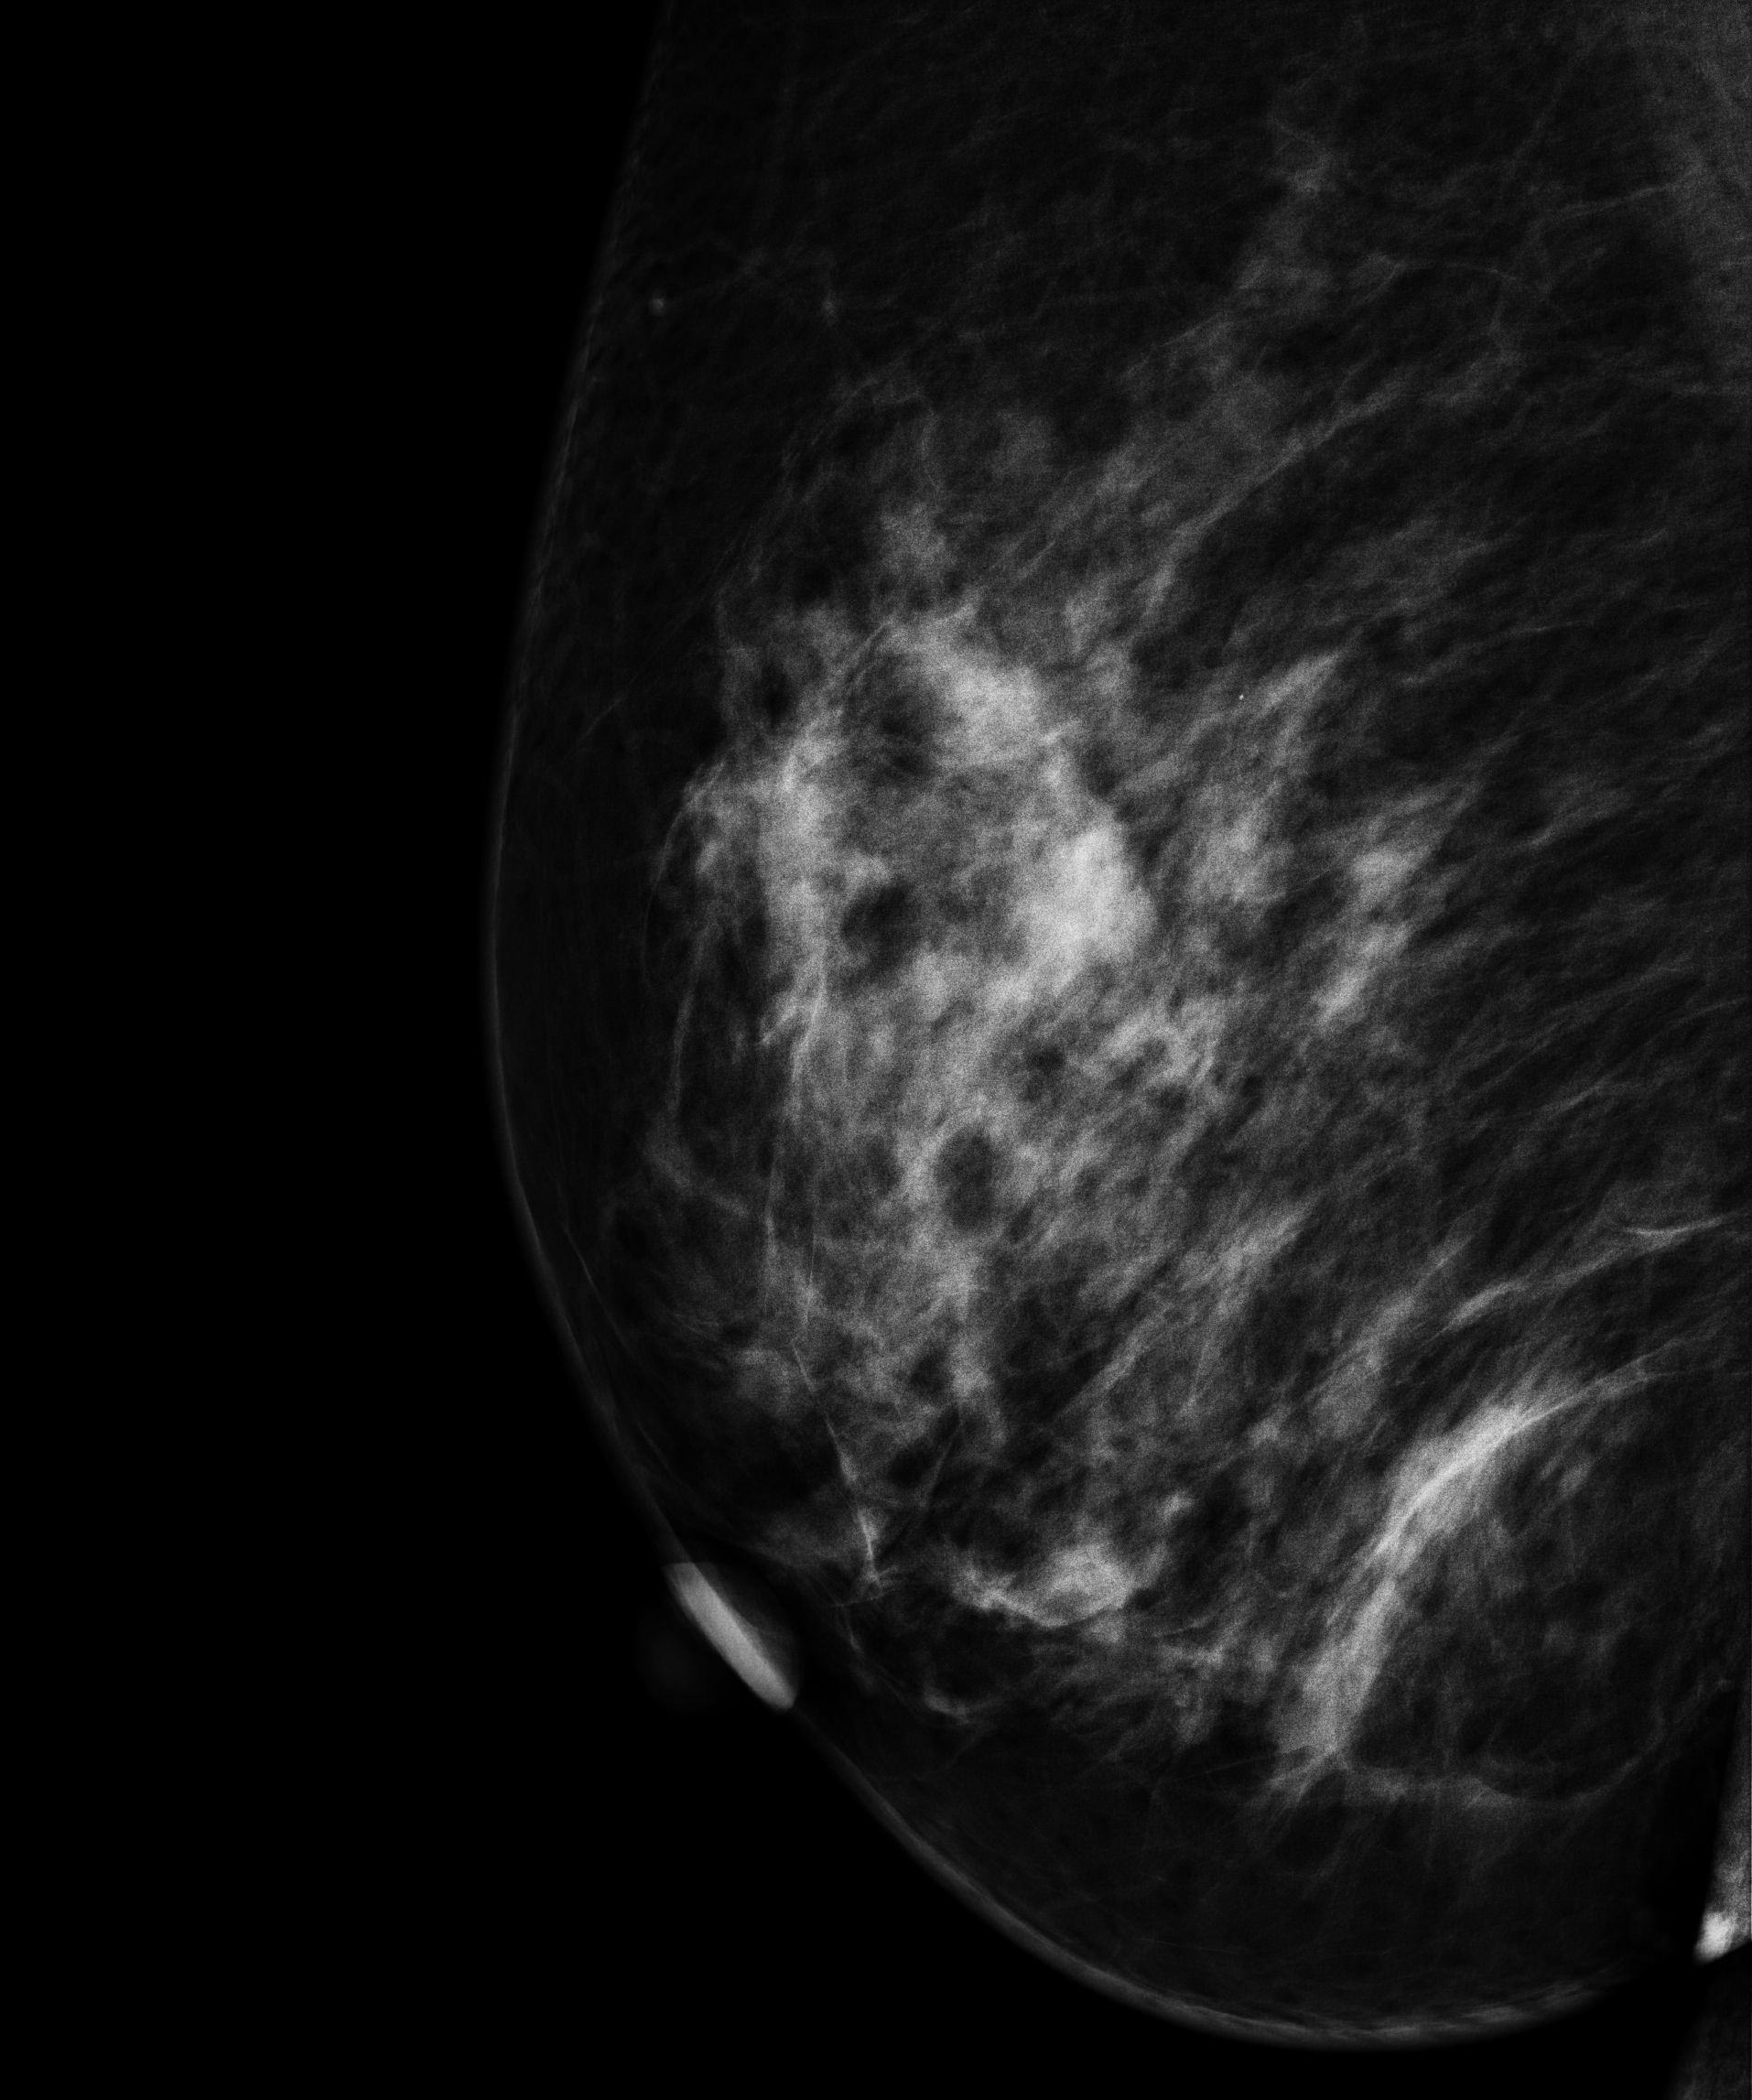
Digital mammography. Right breast, medio-lateral oblique projection. 45-year-old patient.
Contralateral breast — no documented abnormality on this side.